Digital mammography. Right breast, medio-lateral oblique projection. 41-year-old patient.
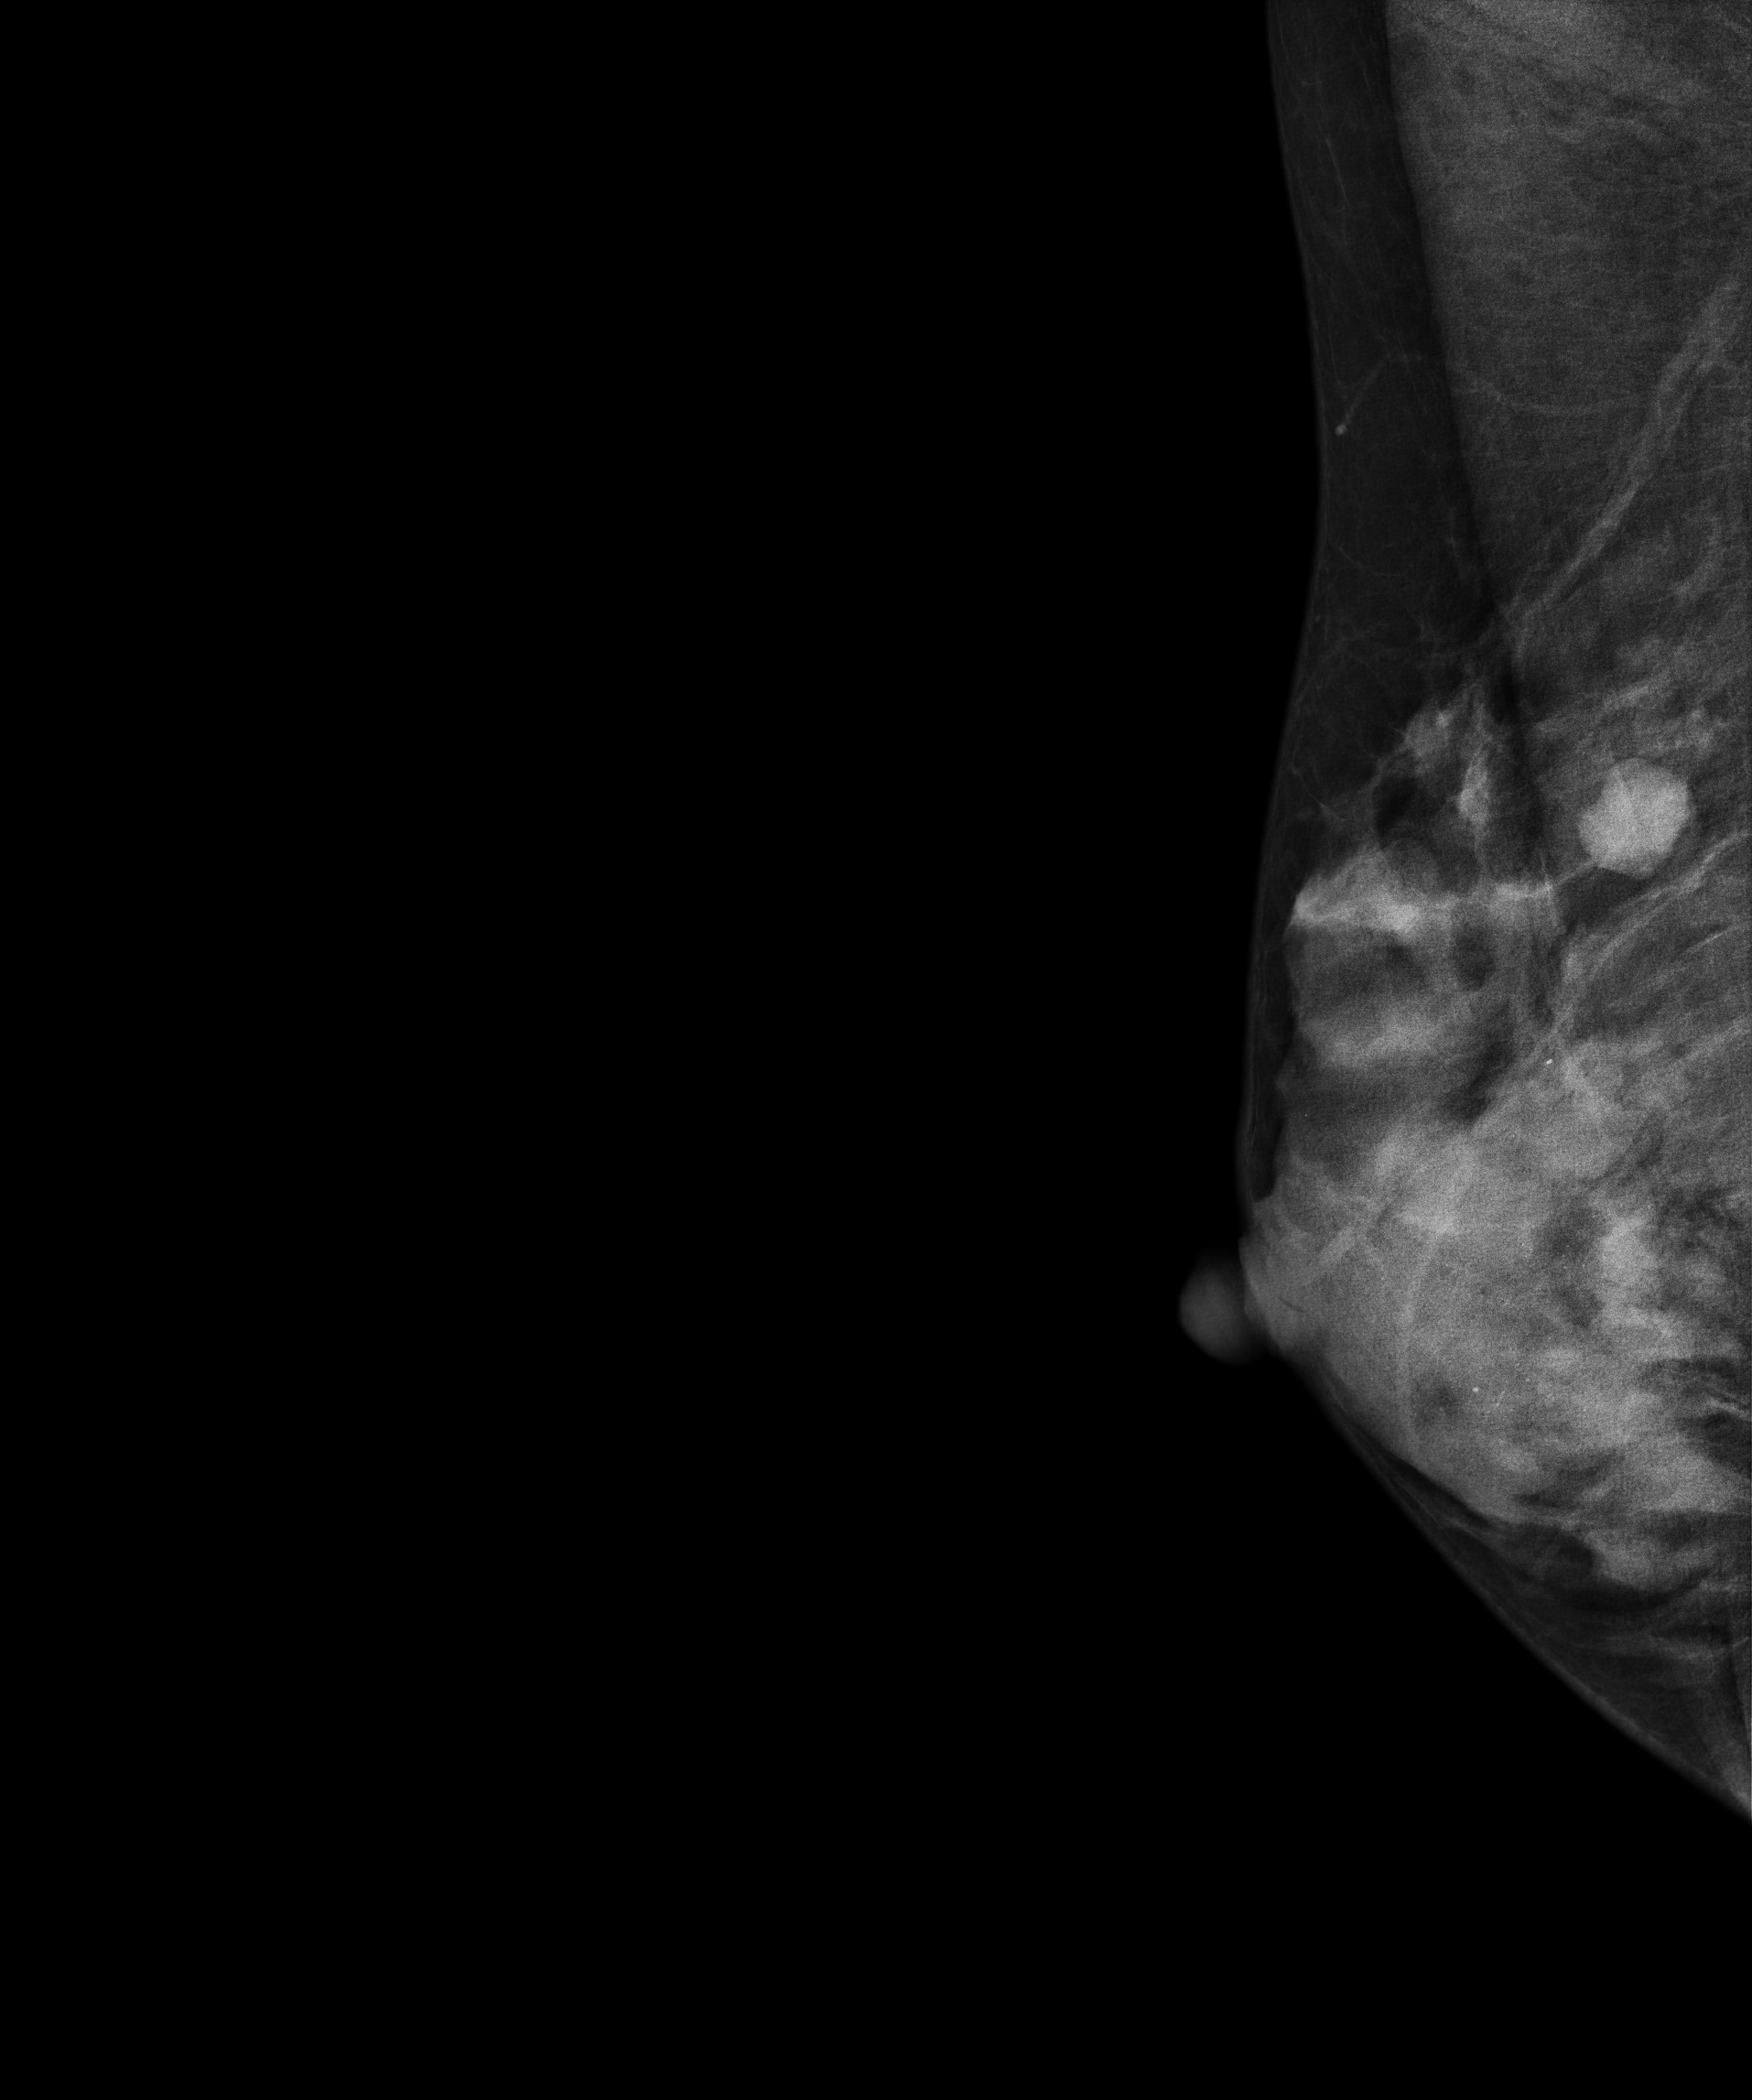
This breast has a mass and calcifications, biopsy-proven benign.